Left-breast mammogram, MLO. 46 y/o patient.
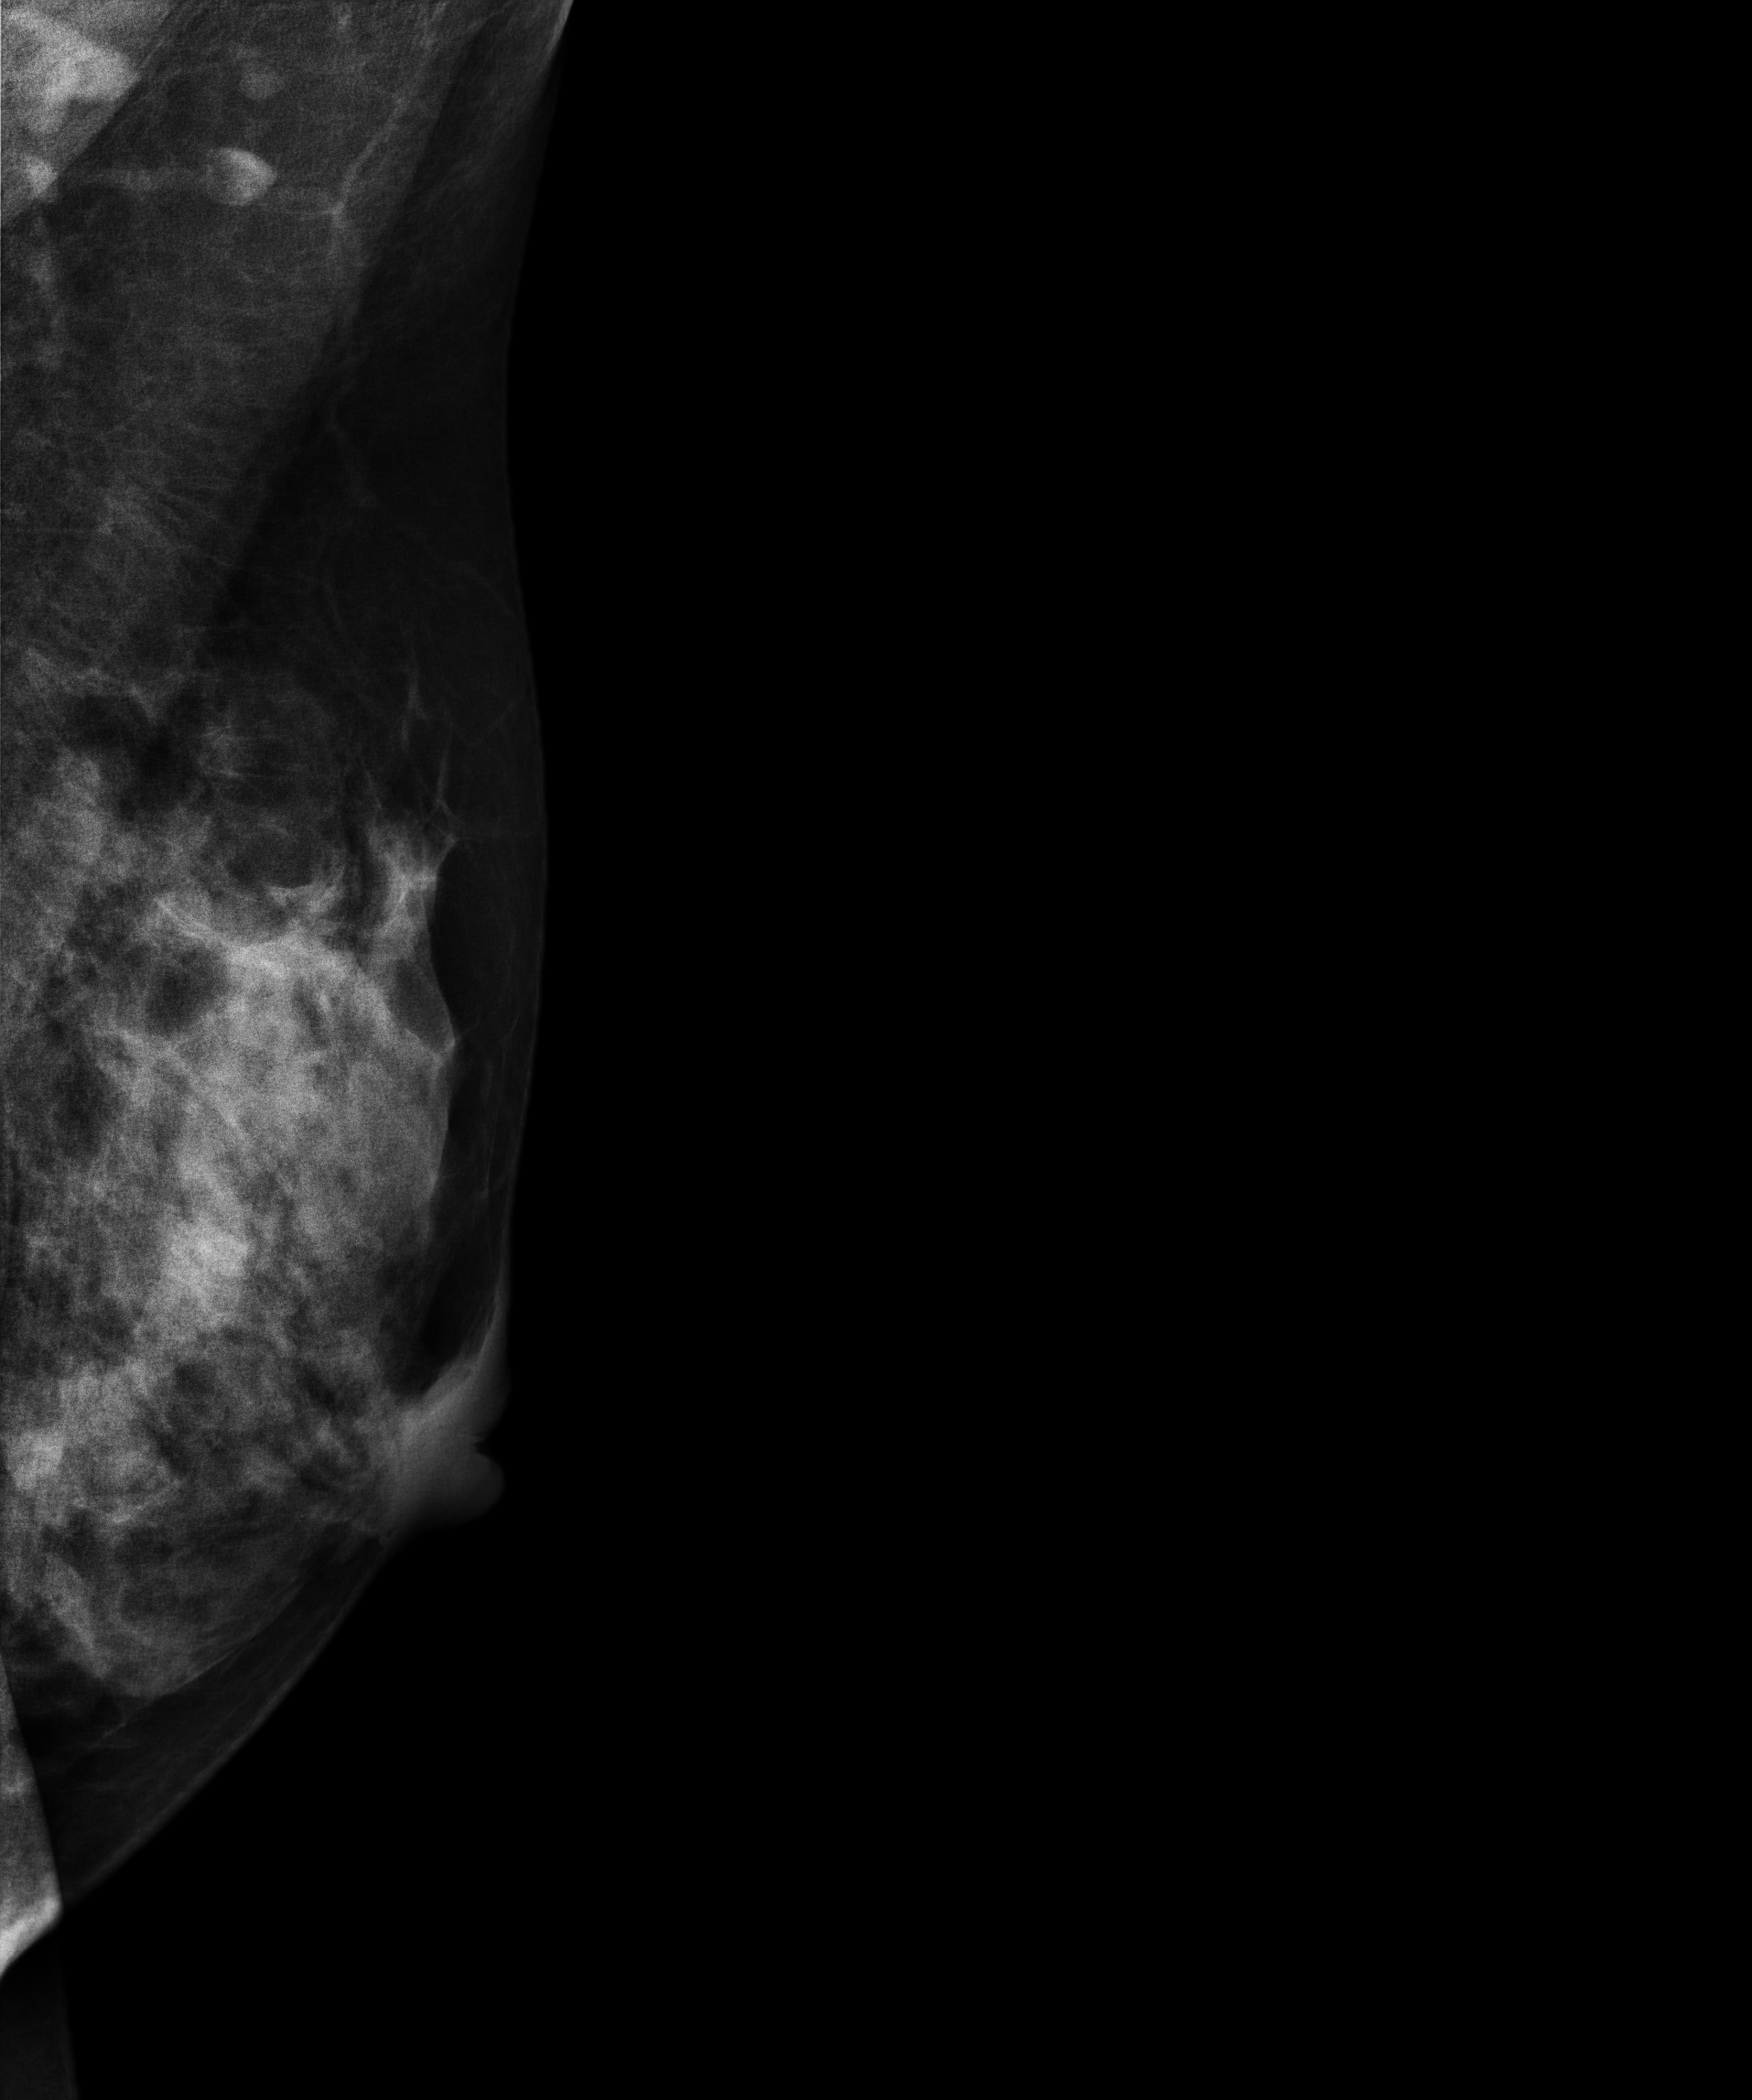
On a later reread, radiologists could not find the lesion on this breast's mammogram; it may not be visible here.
This breast has a mass, biopsy-confirmed benign.